CC mammogram of the right breast. 44 y/o patient.
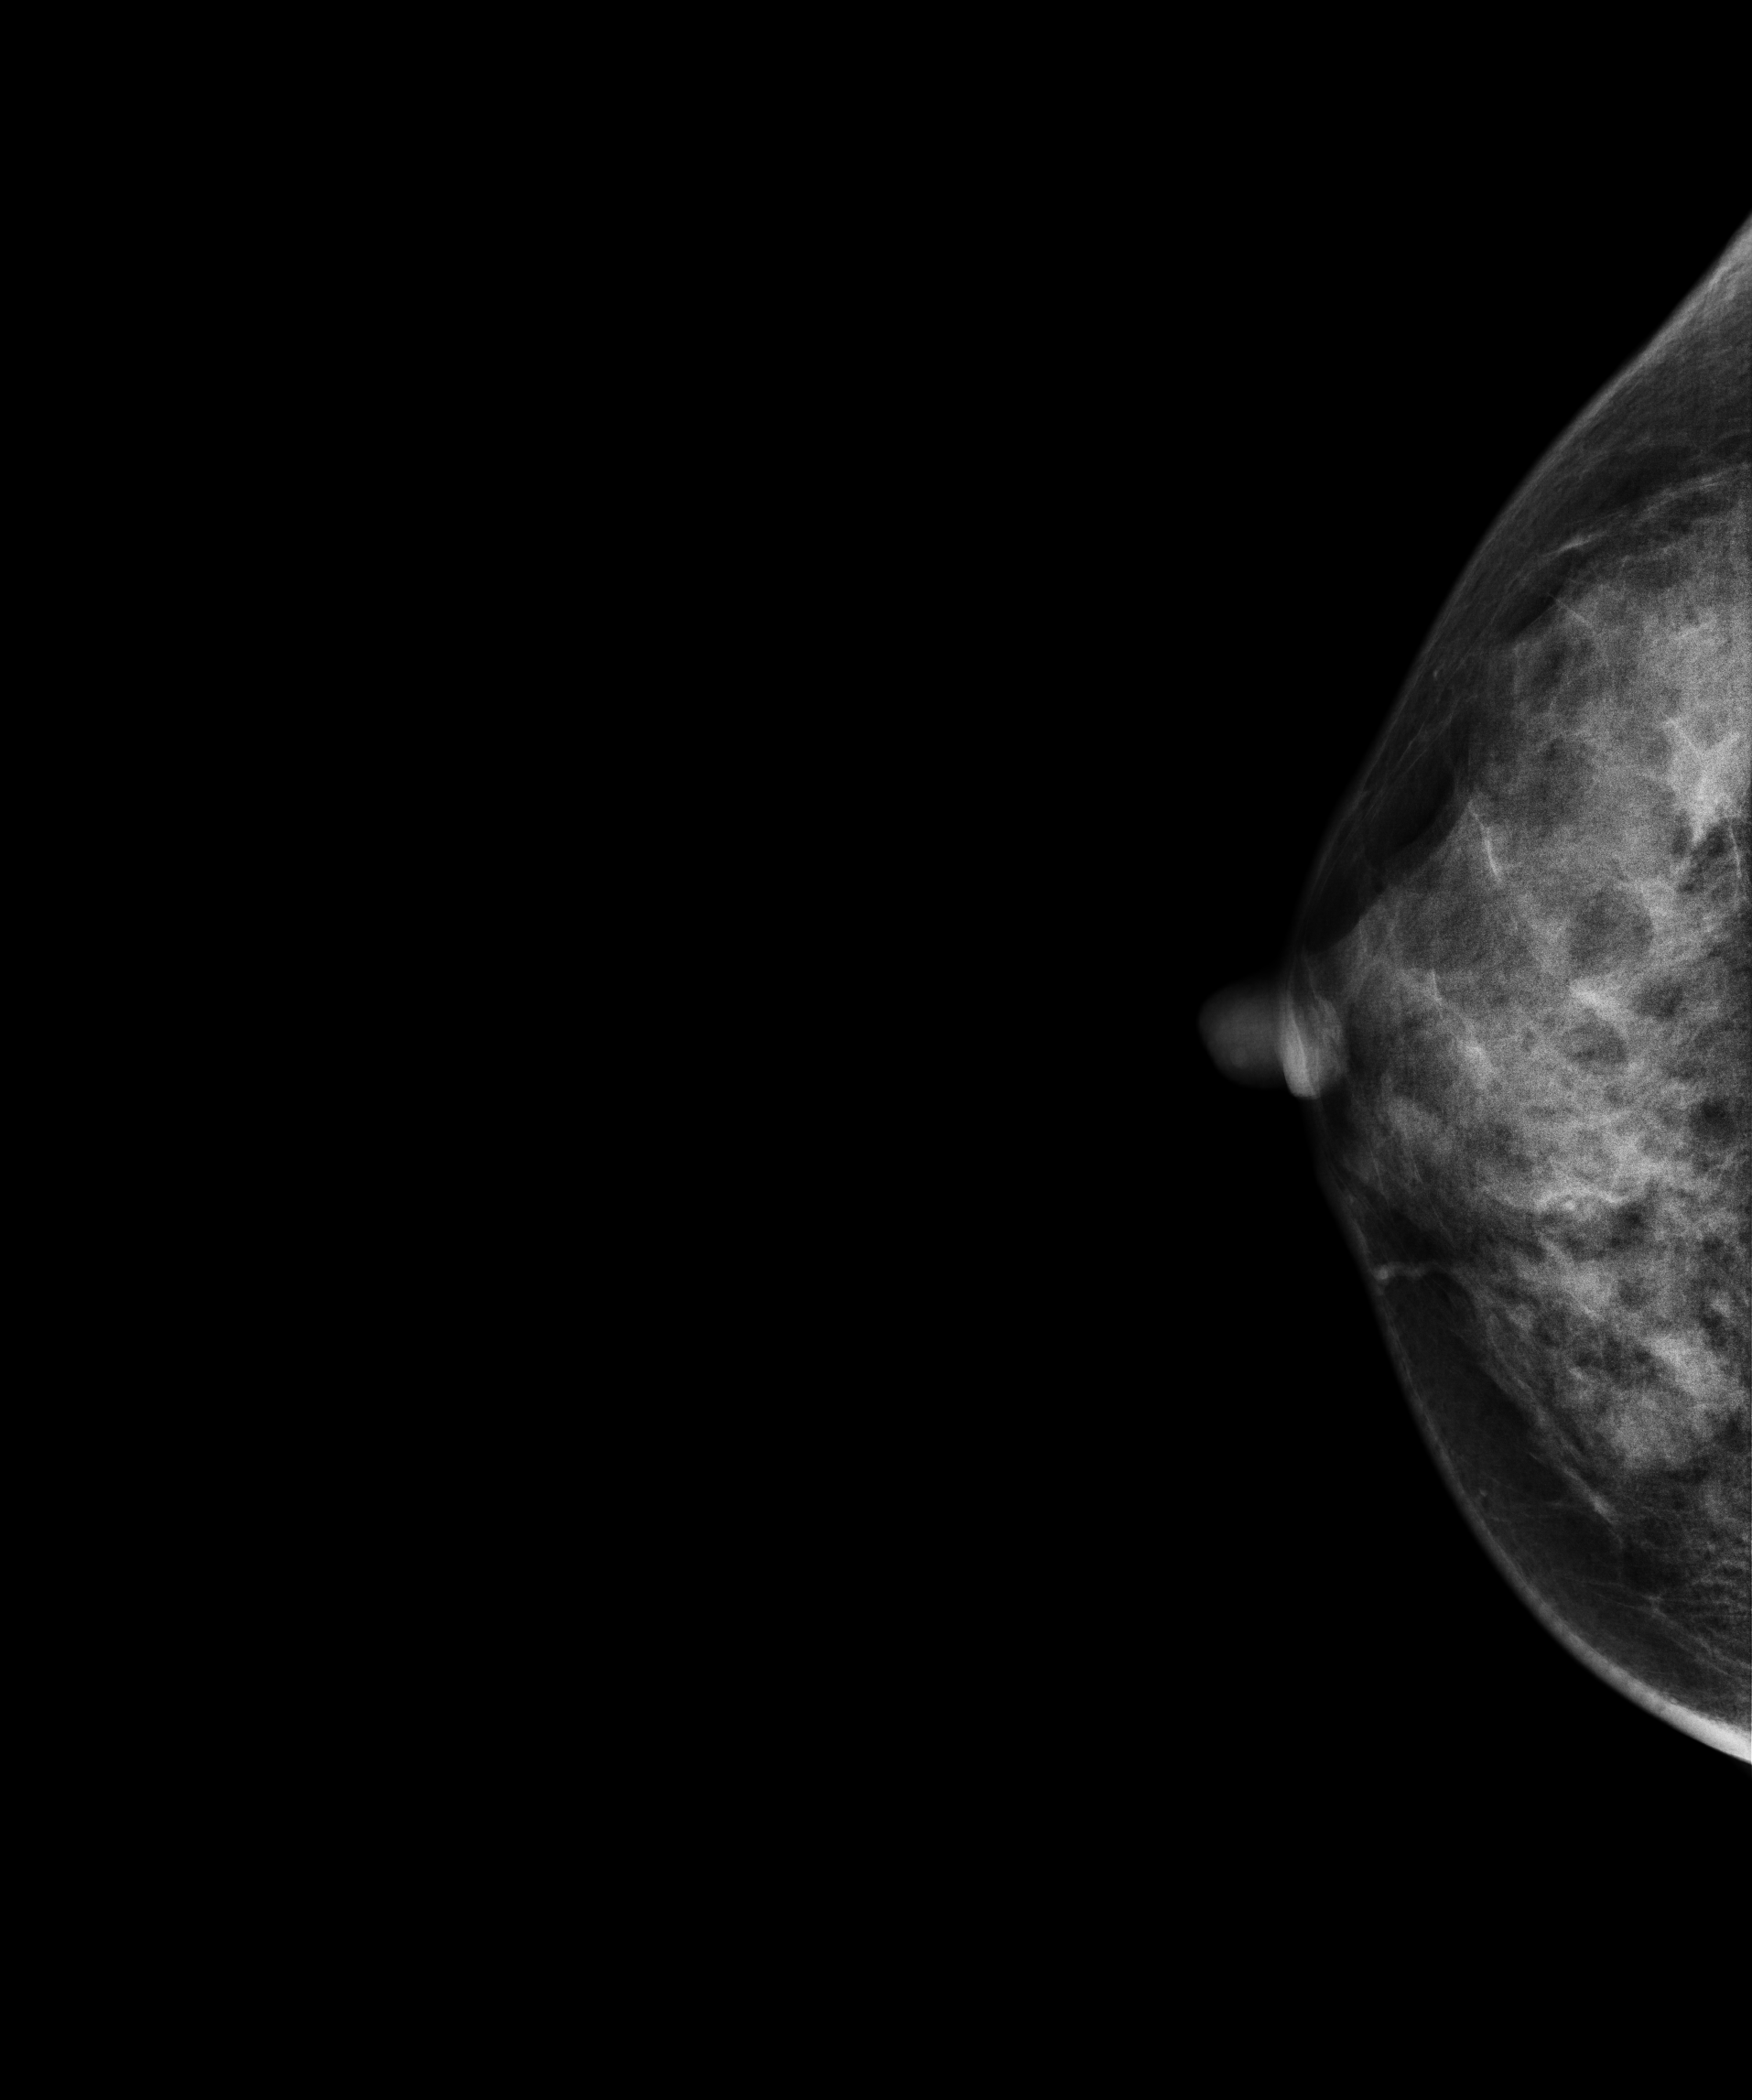
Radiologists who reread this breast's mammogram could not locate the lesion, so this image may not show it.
This breast has a mass, pathology-confirmed benign.